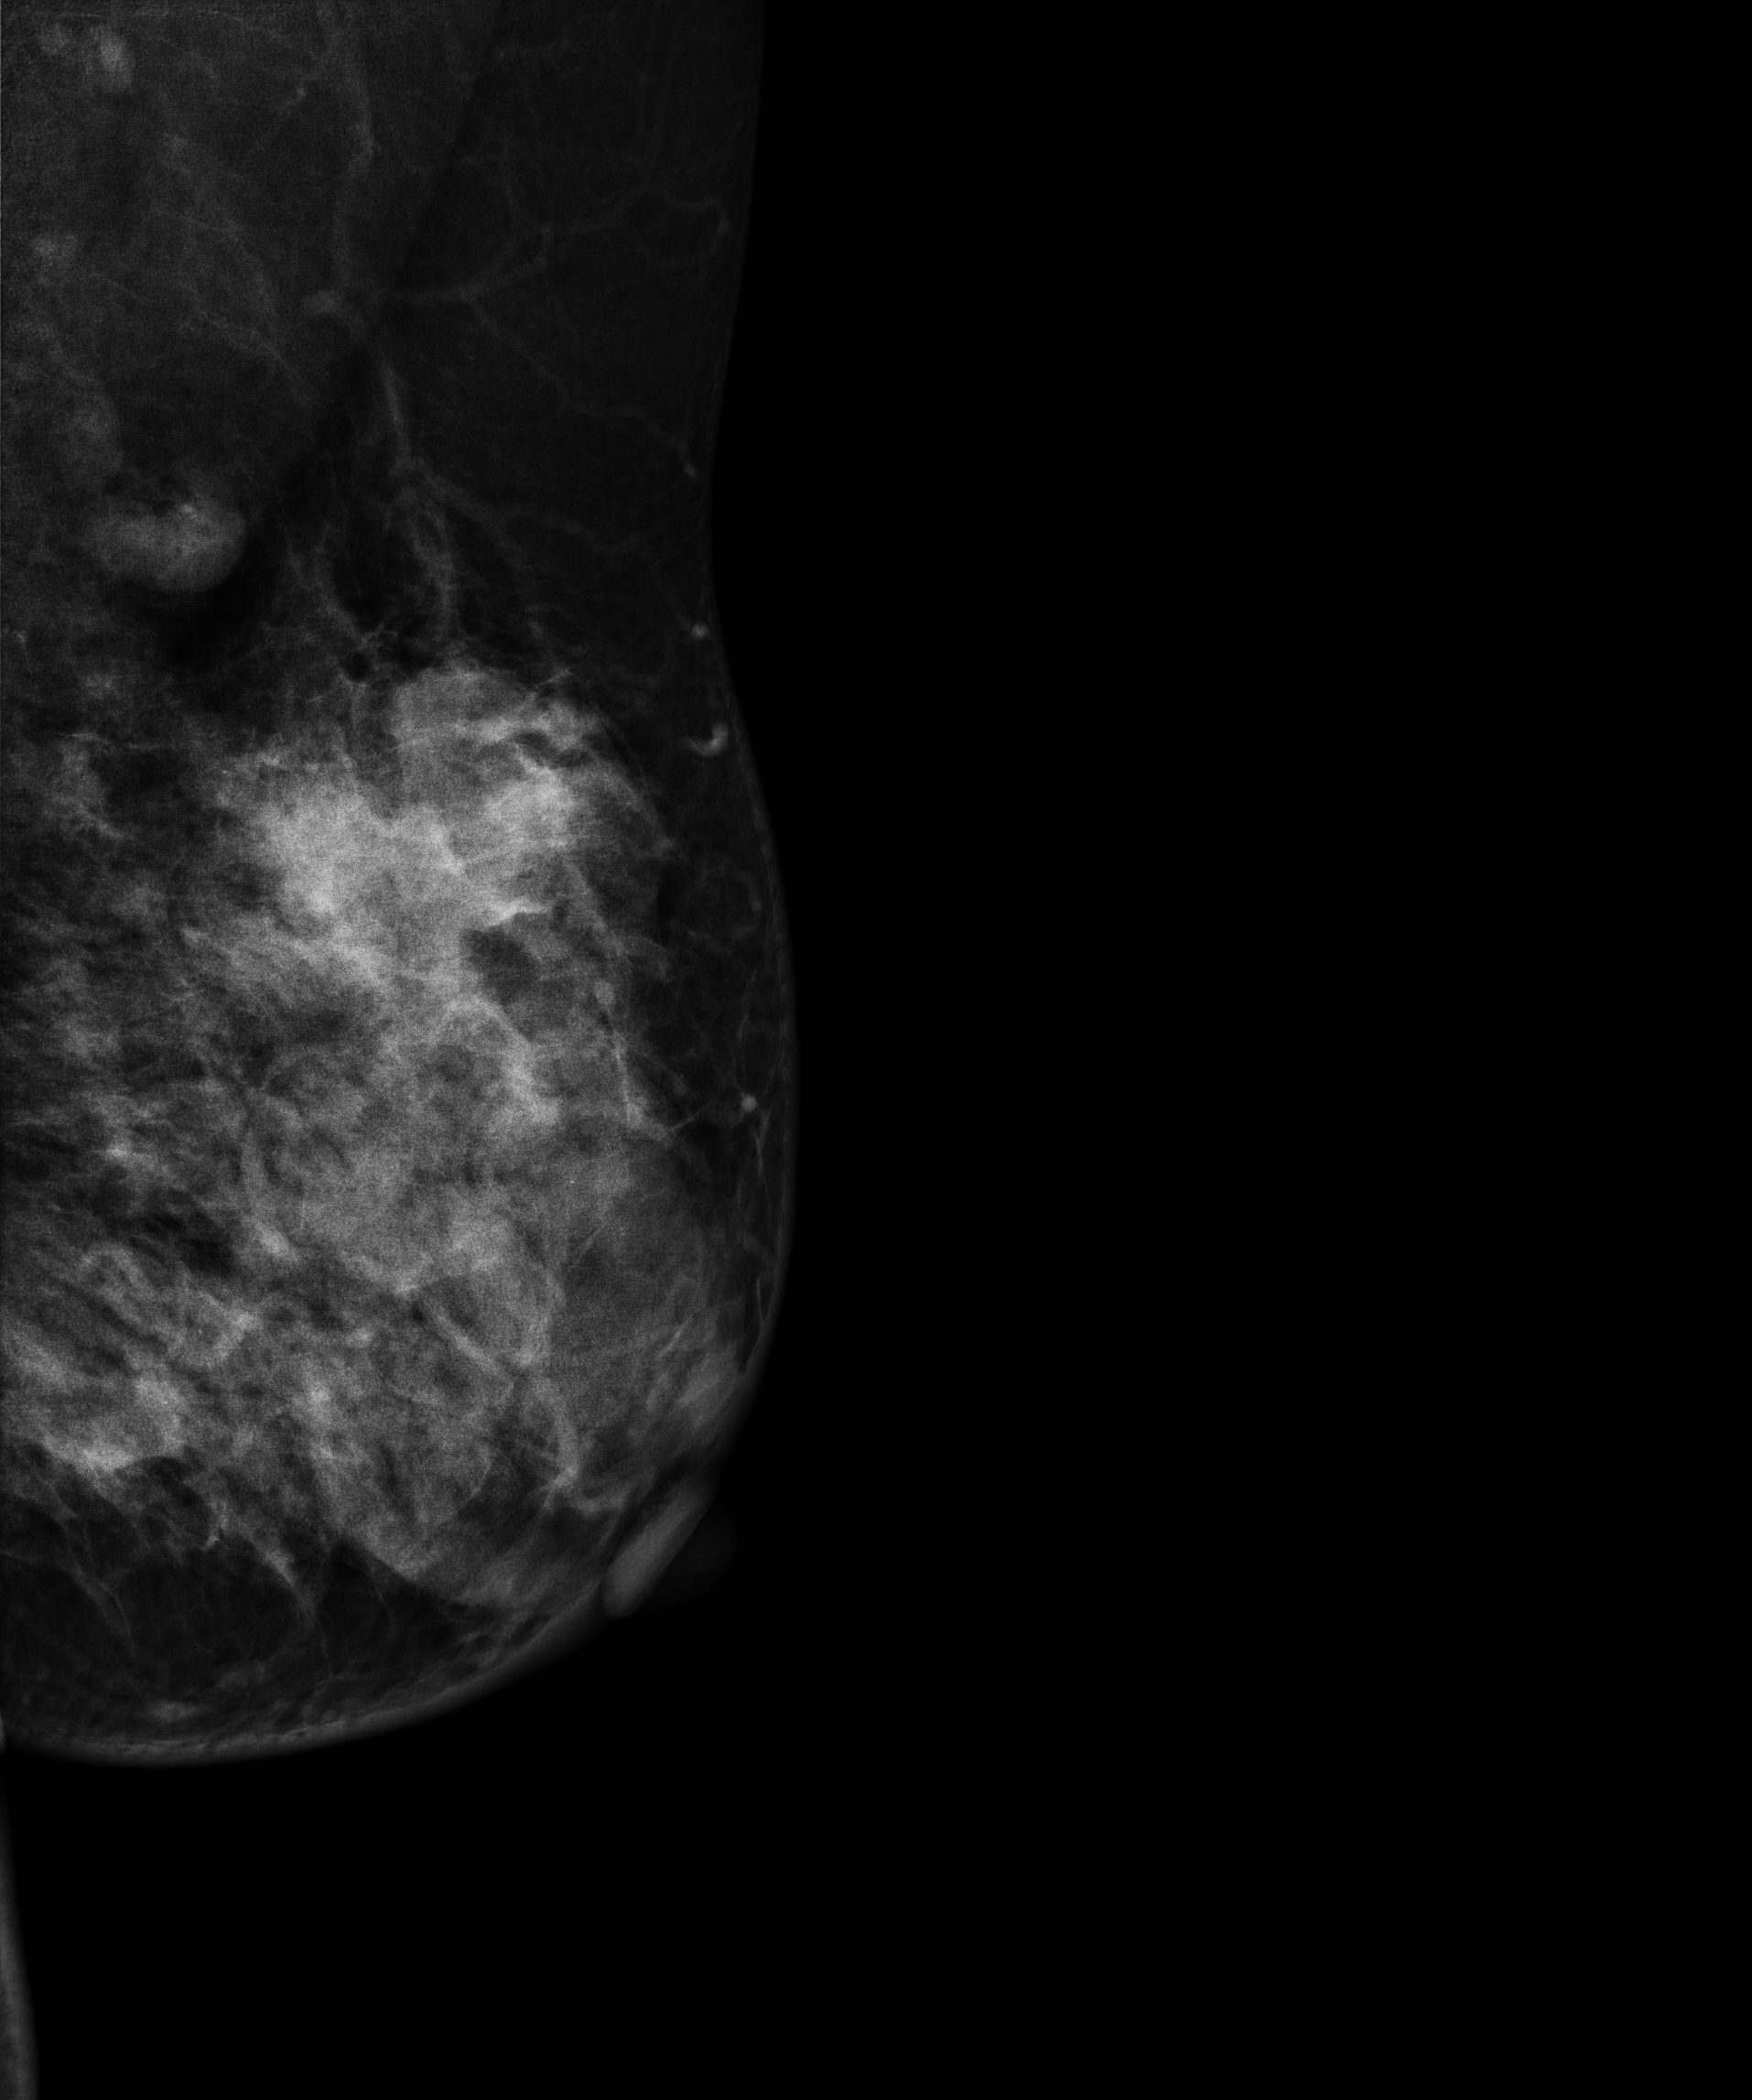
Mammogram — left MLO. Patient age 37.
This breast has a mass, biopsy-proven malignant.